Left-breast mammogram, medio-lateral oblique. 72-year-old patient.
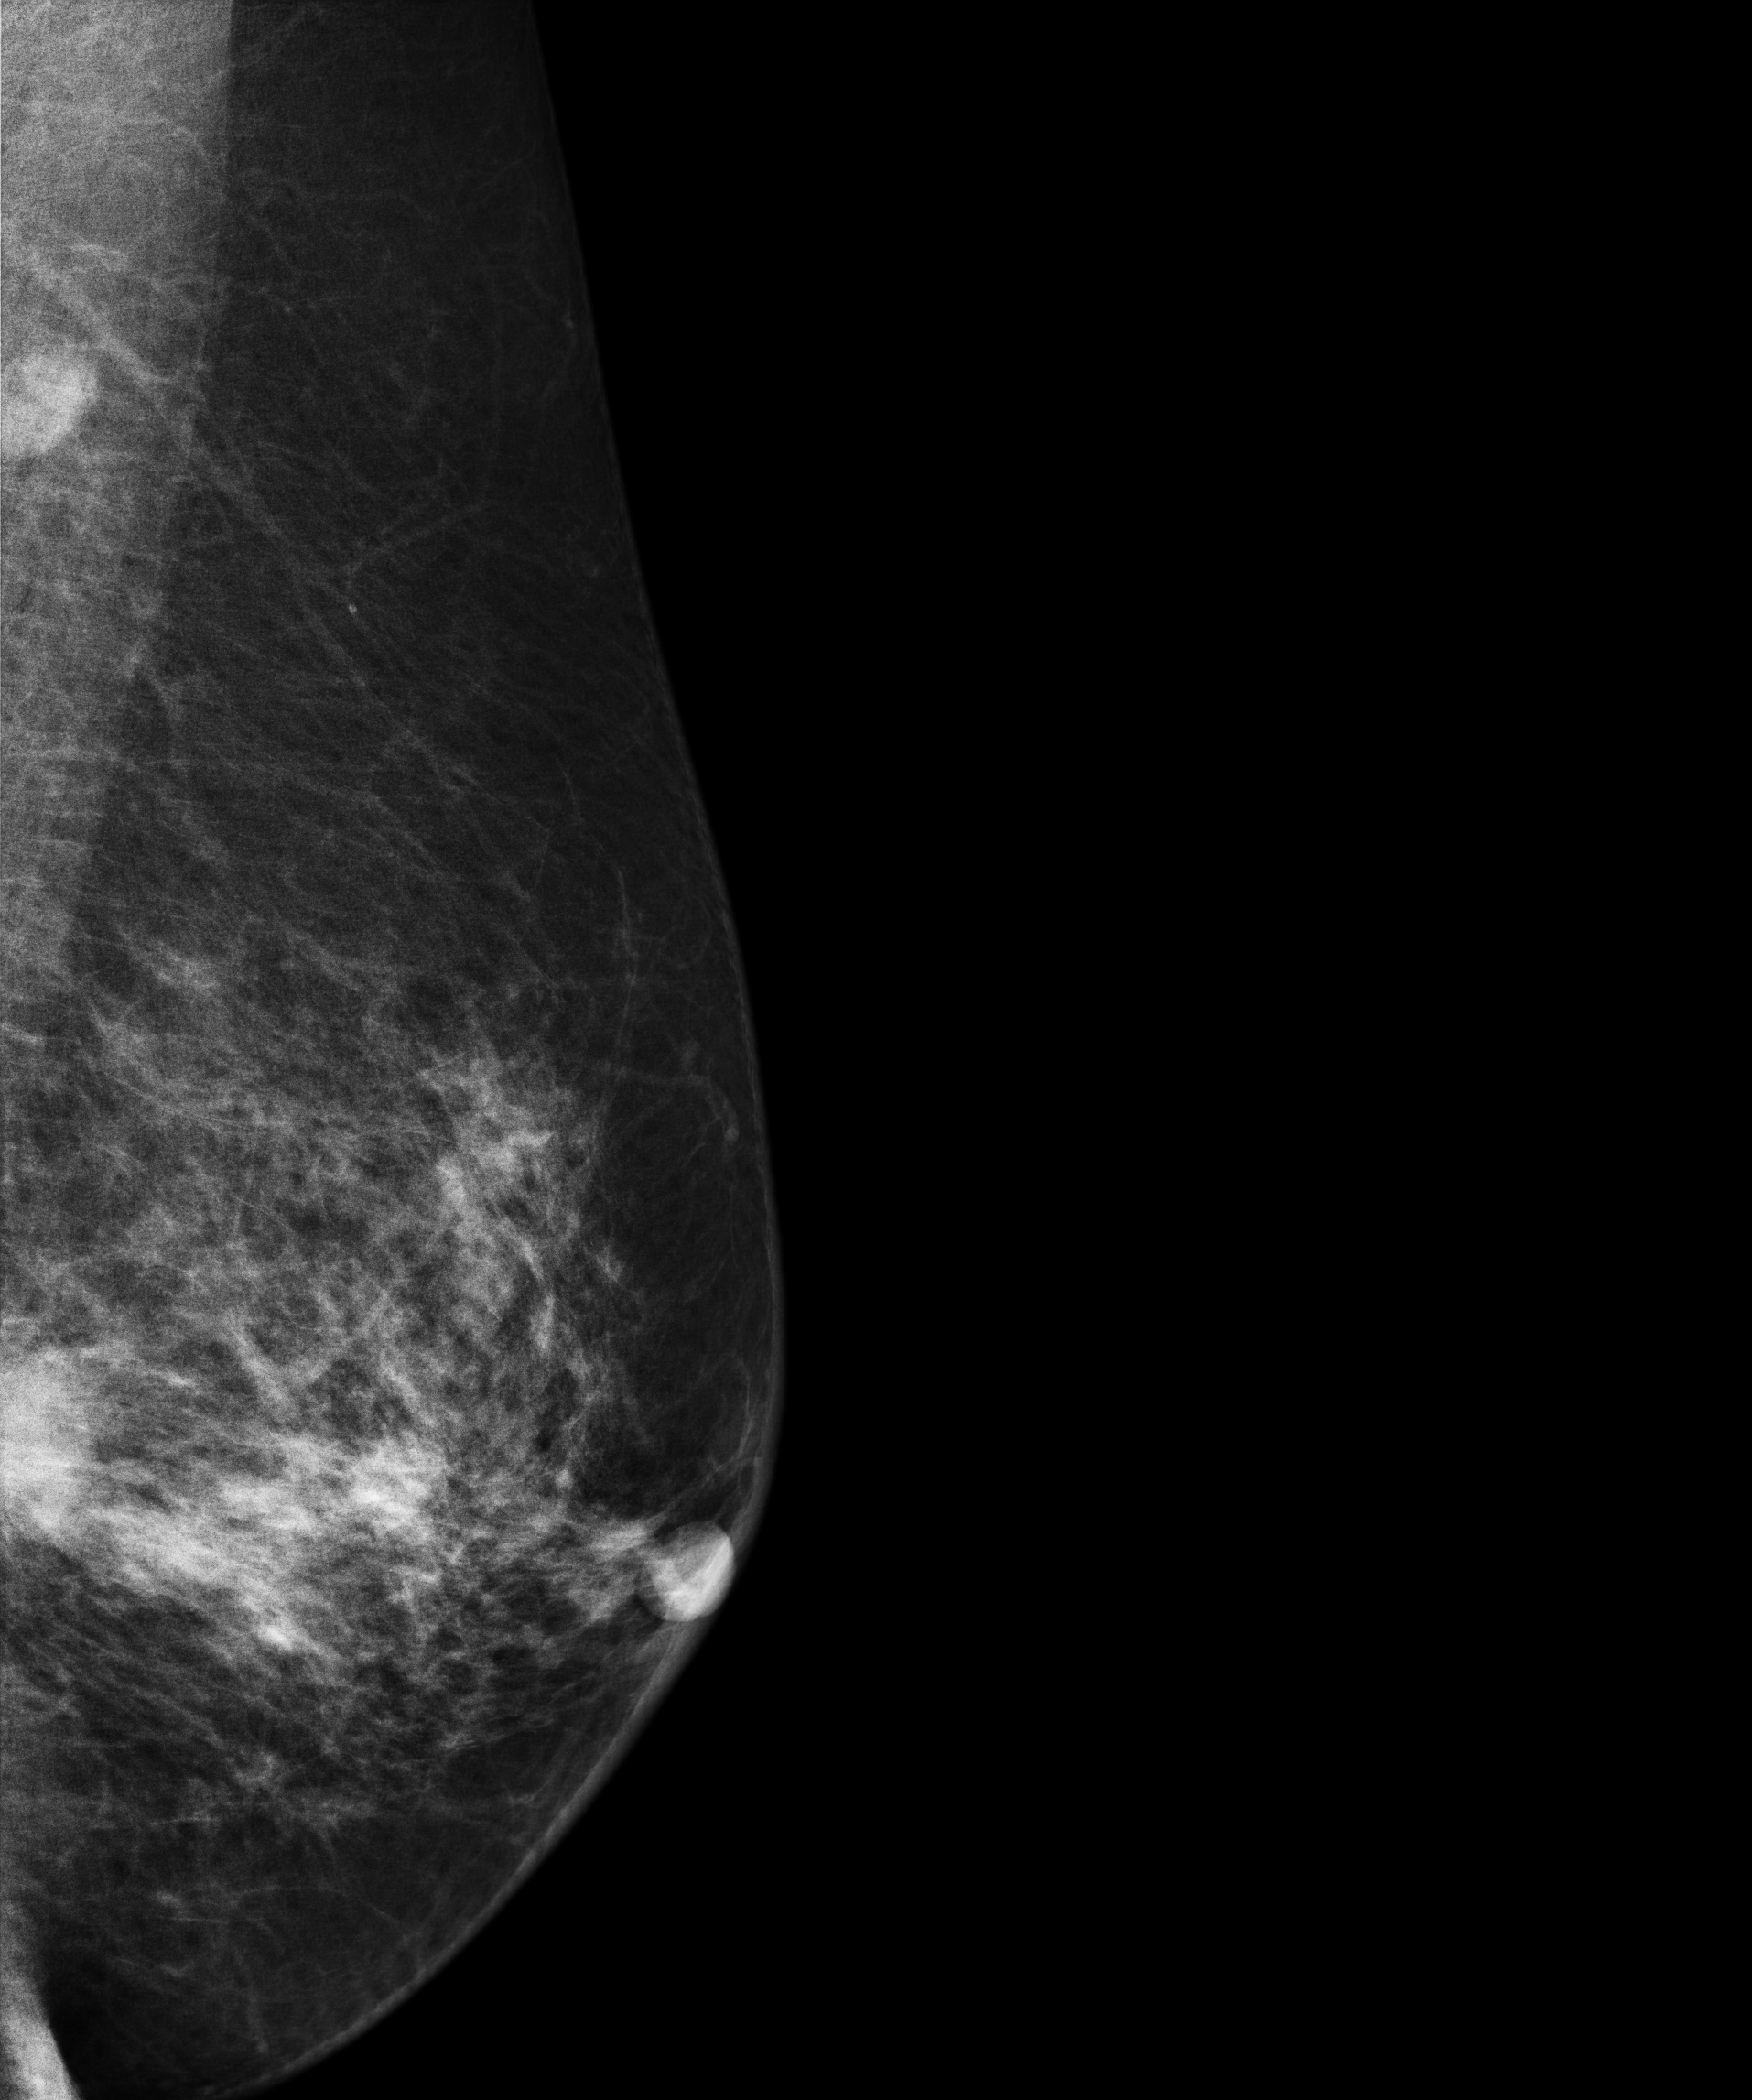
This breast has a mass and calcifications, biopsy-confirmed malignant. Molecular subtype: luminal B.